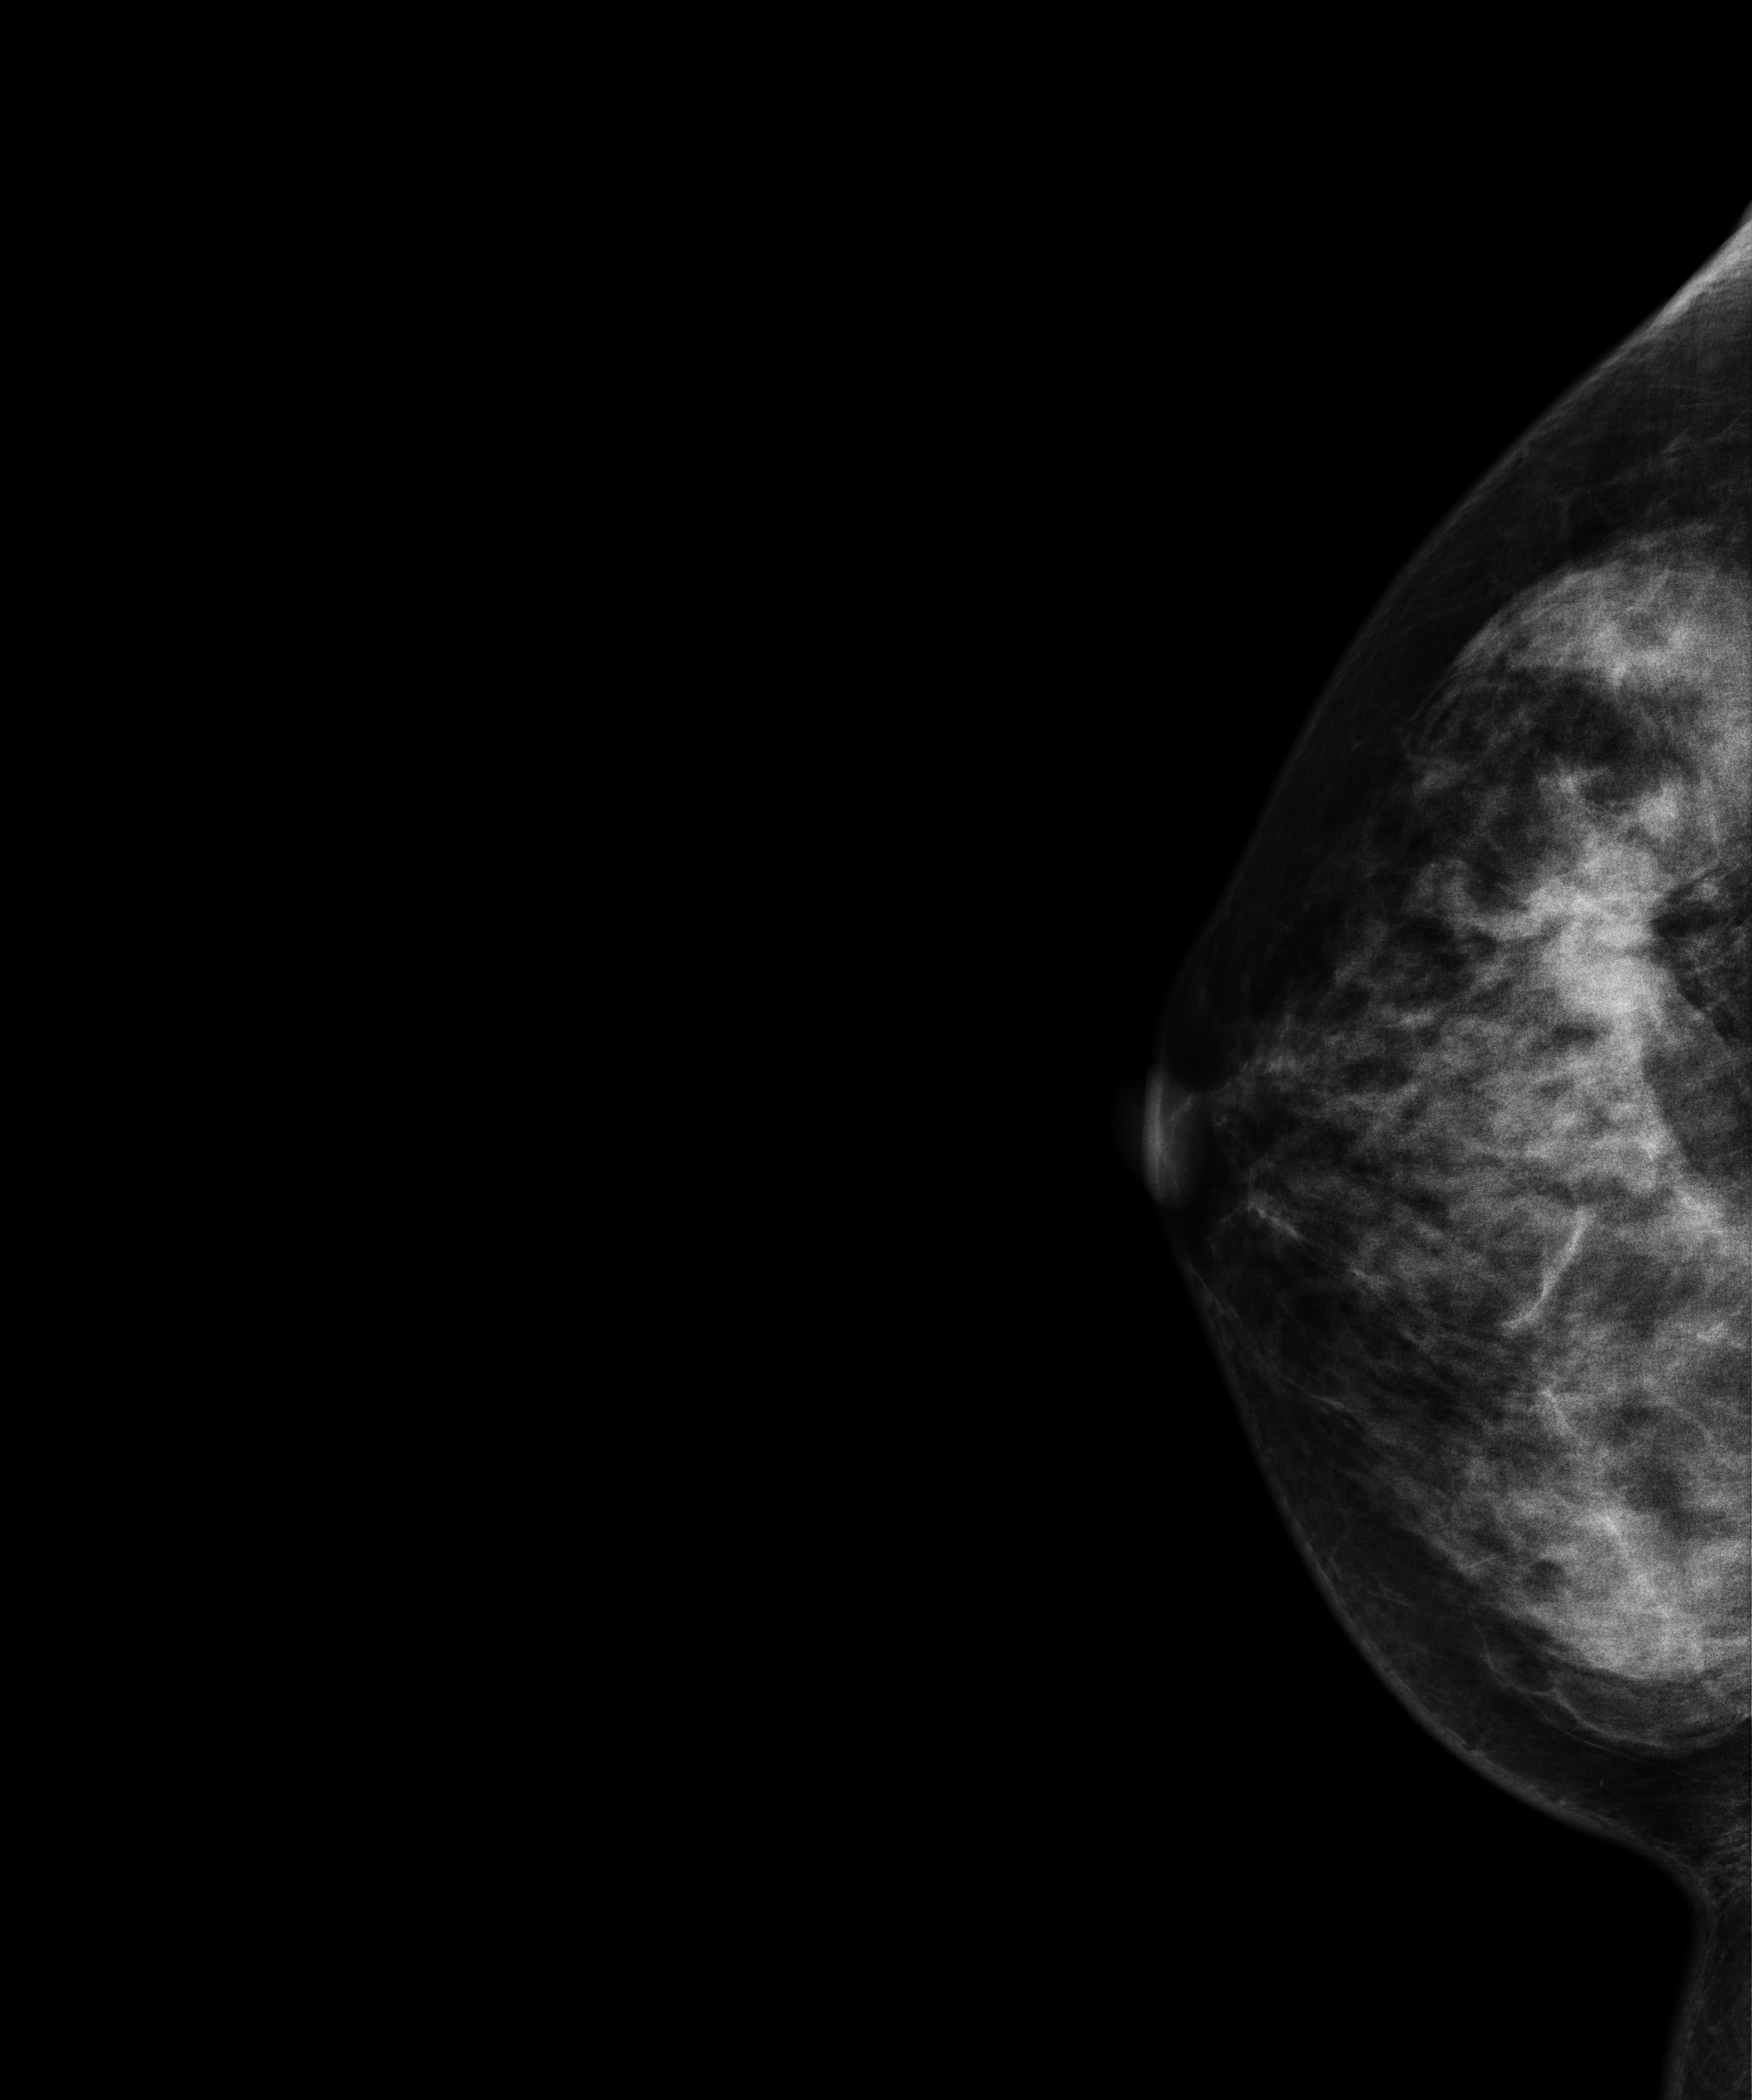
Mammogram — right CC. Patient age 42.
This breast has a mass, biopsy-confirmed malignant.